MLO mammogram of the left breast. Patient age 38.
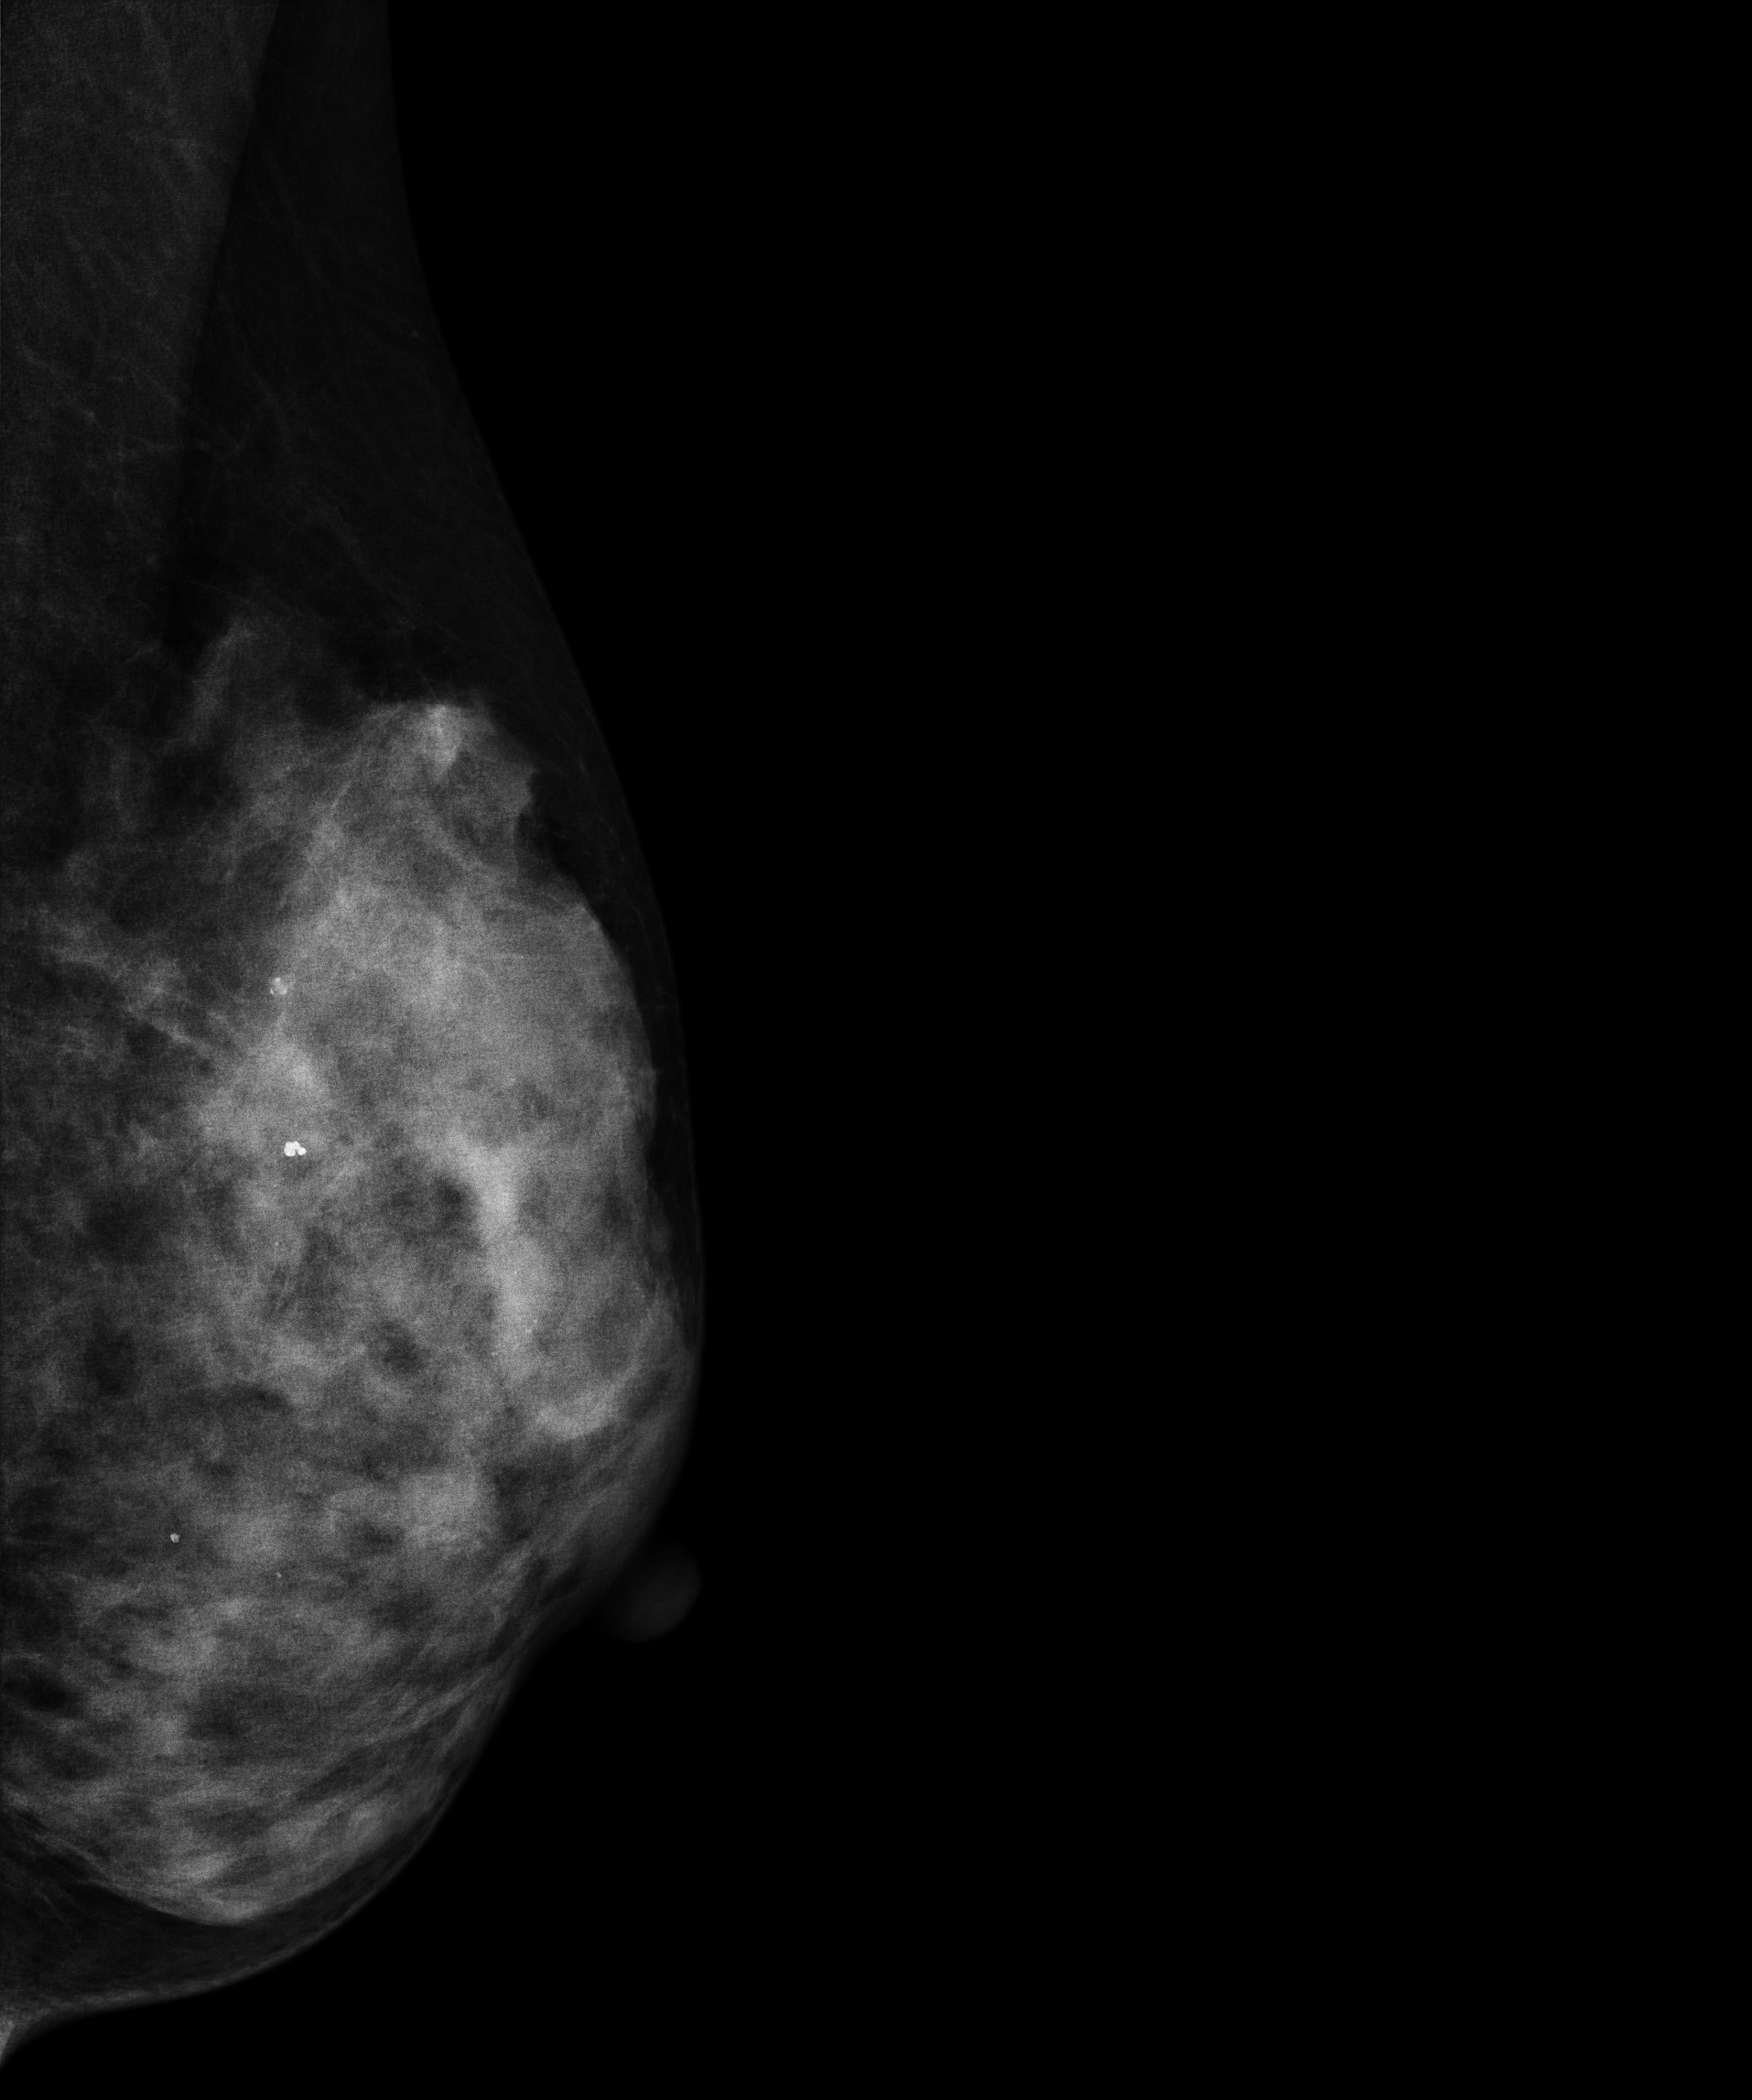
This breast has a mass and calcifications, histologically confirmed malignant.